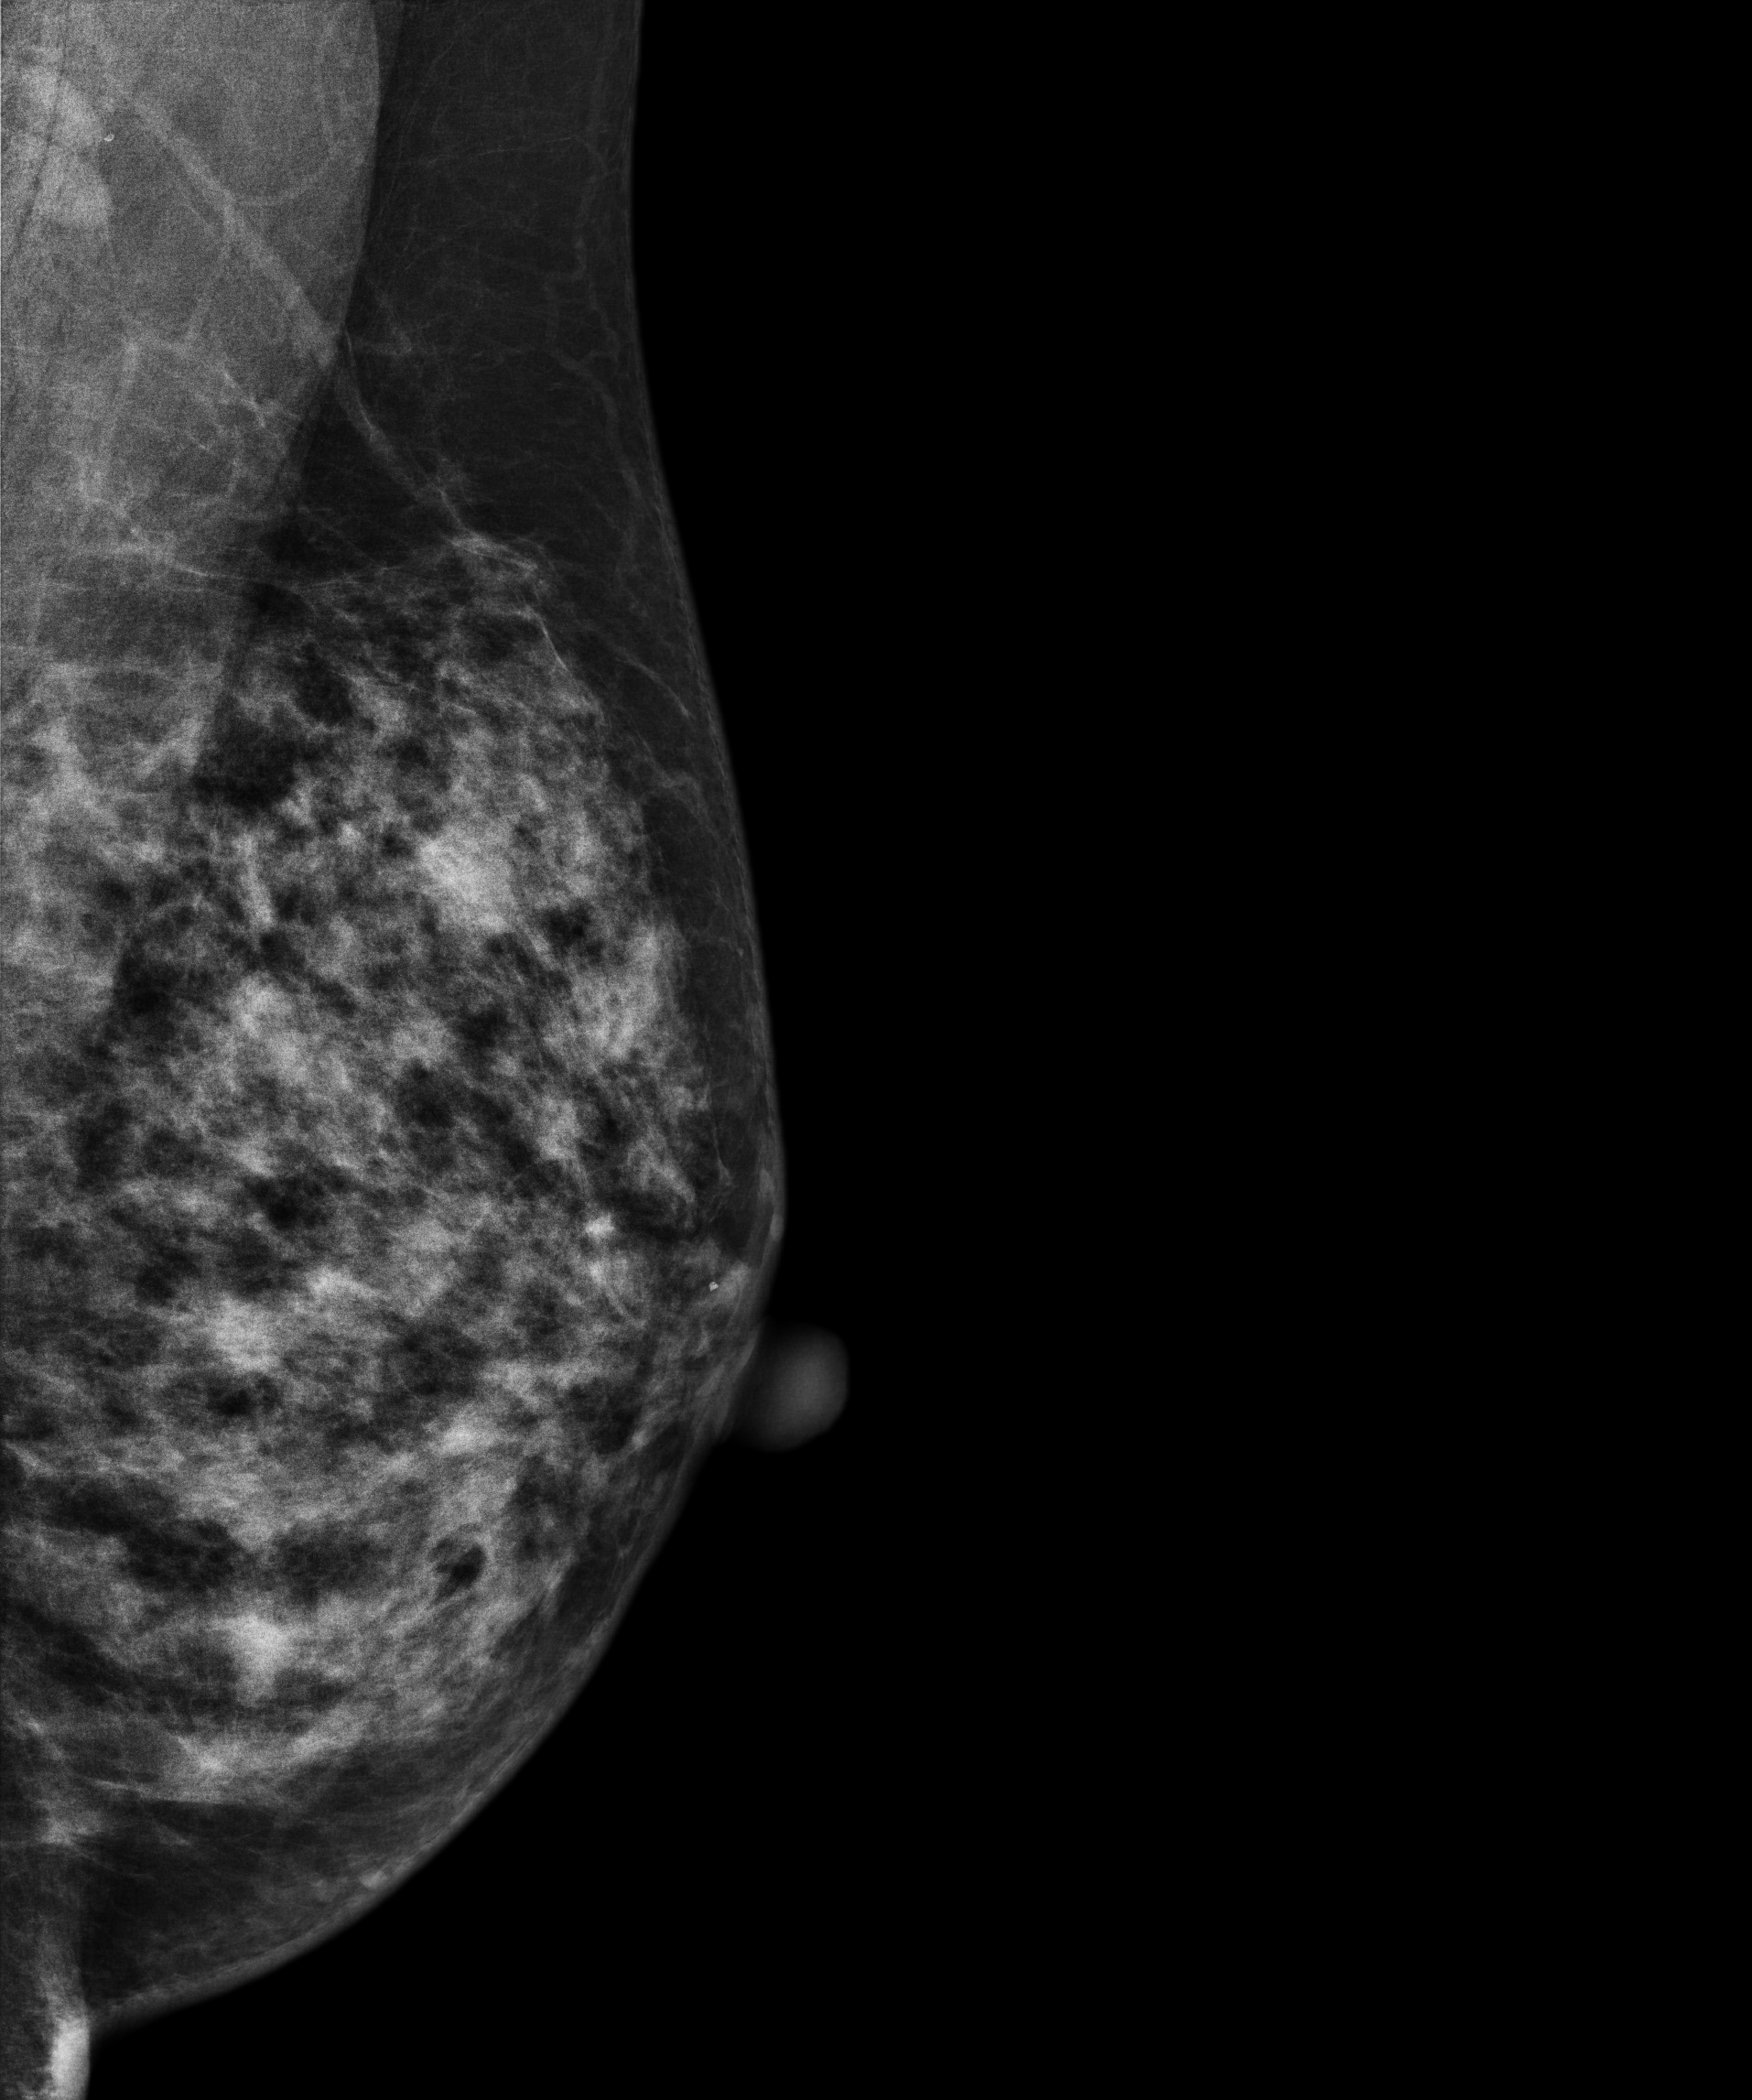
Left-breast mammogram, MLO. Patient age 42.
Contralateral breast — no documented abnormality on this side.